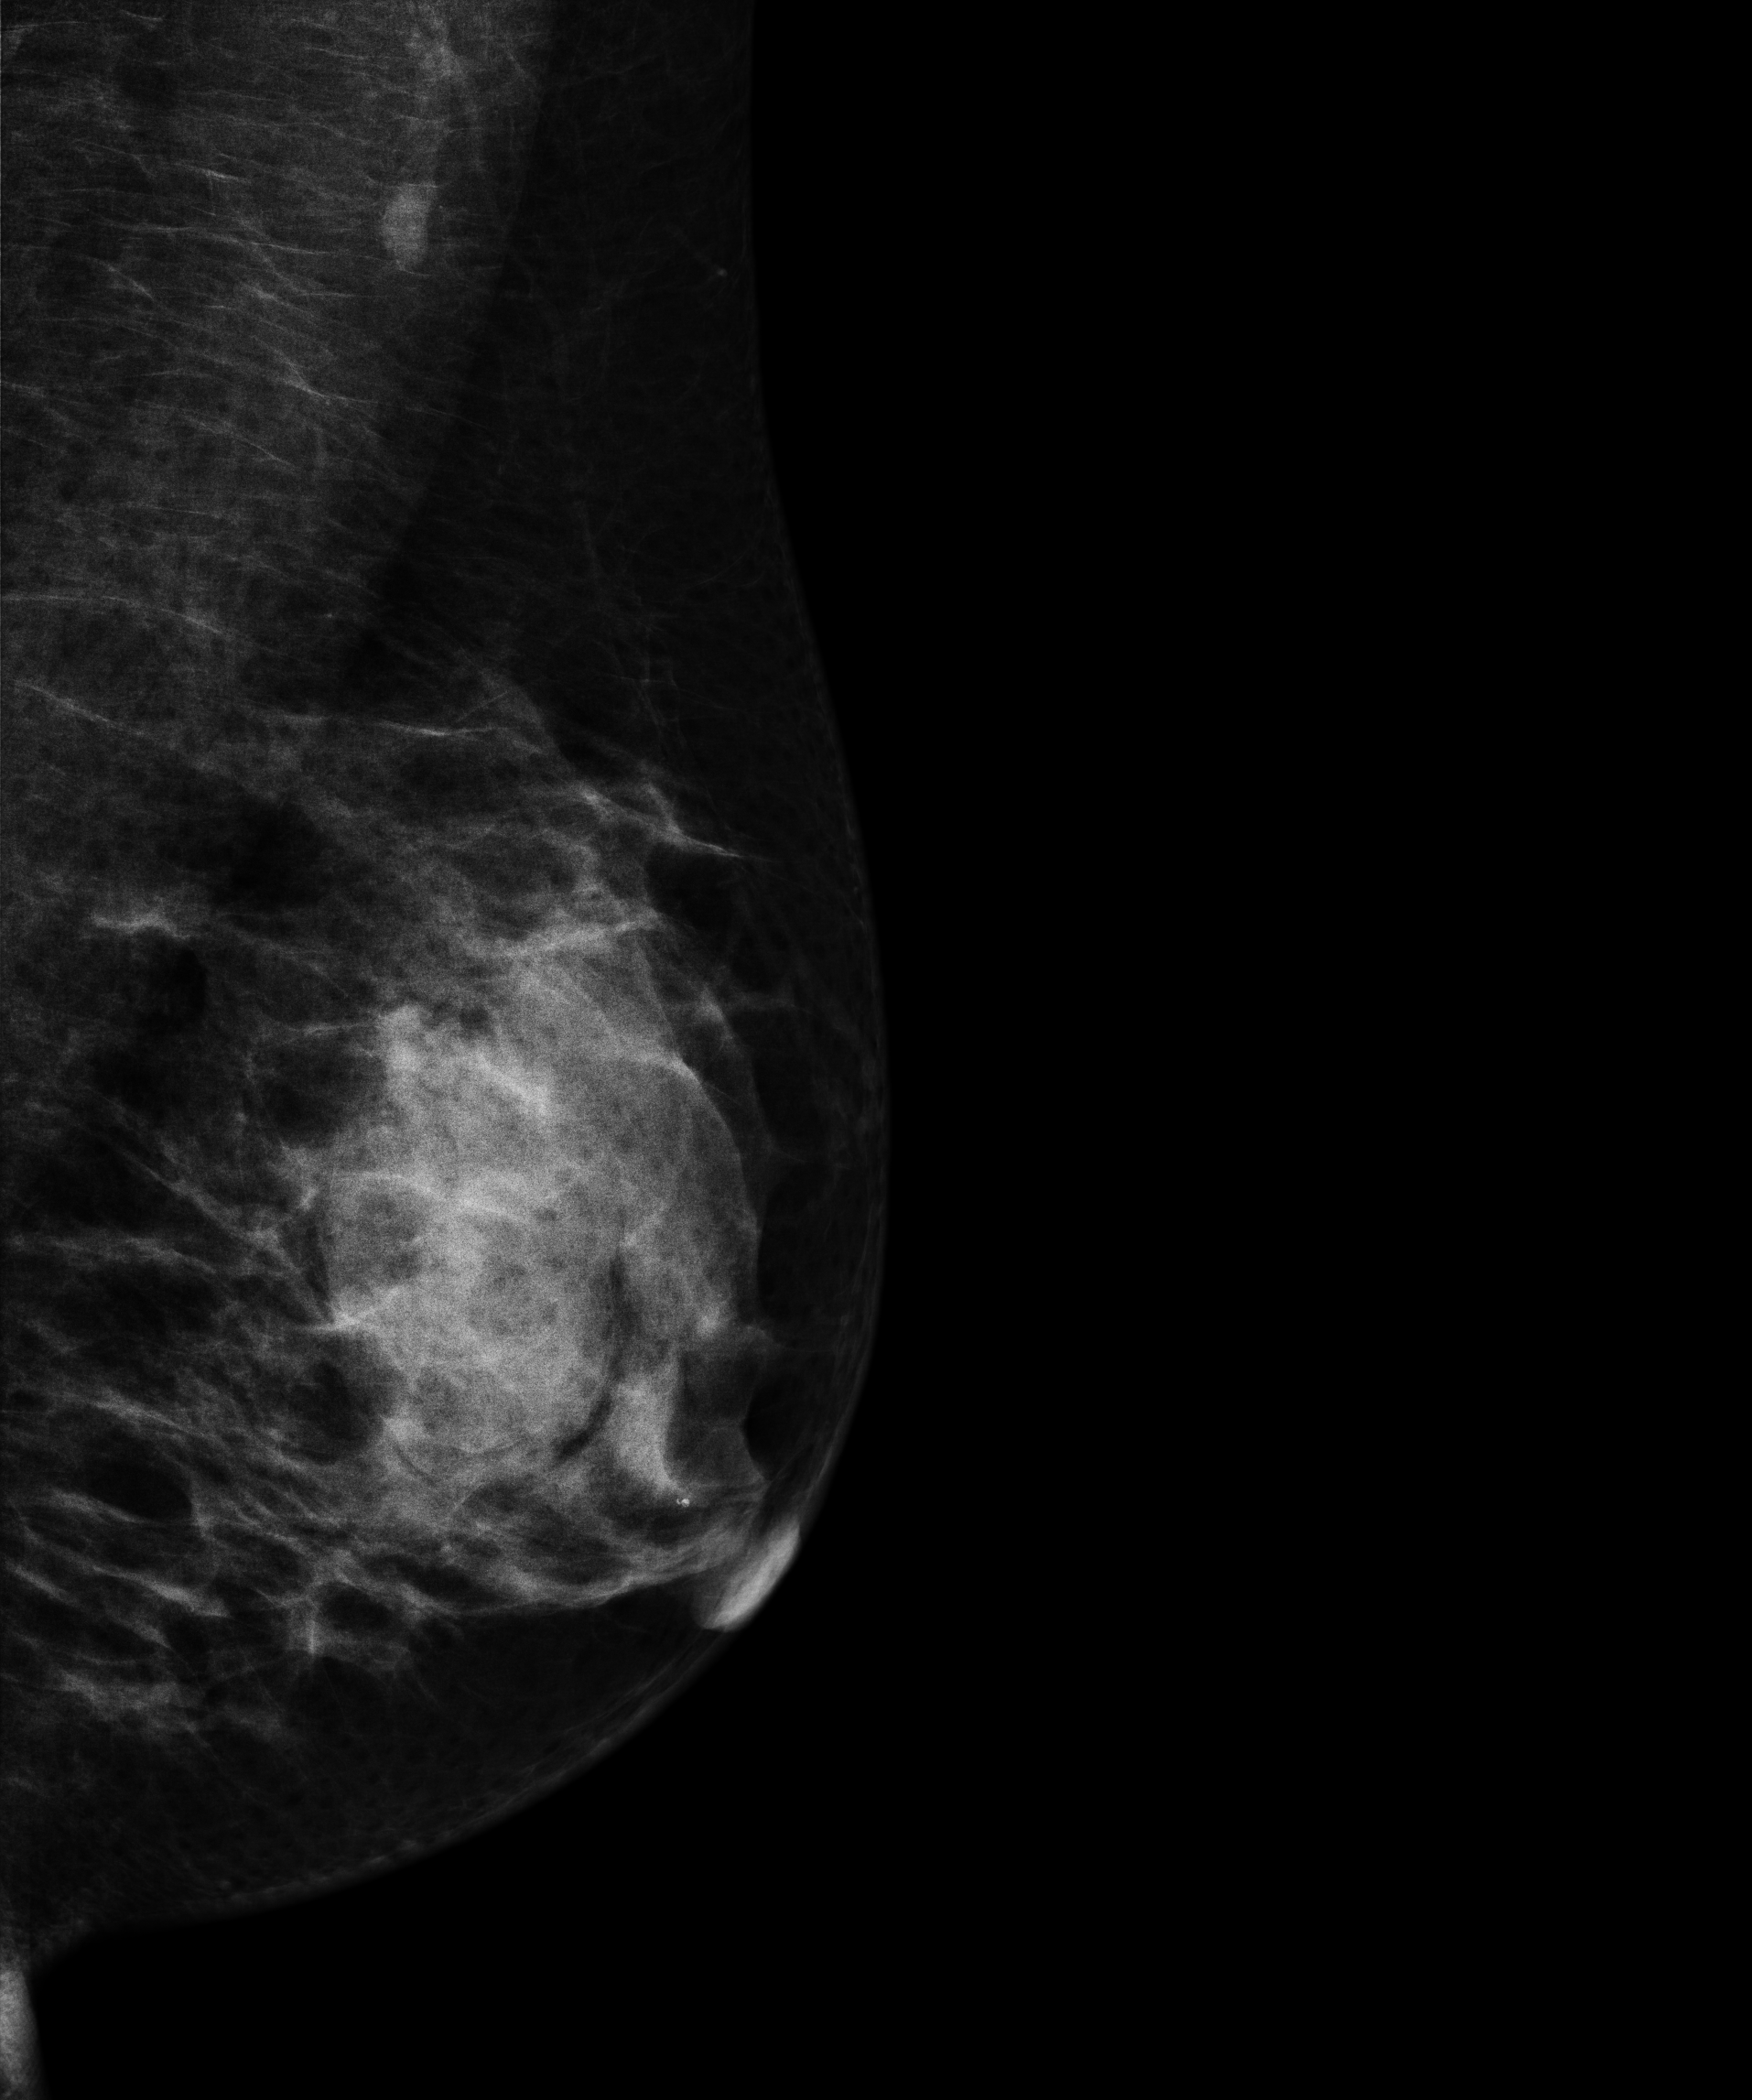
Medio-lateral oblique mammogram of the left breast. 29 y/o patient.
This breast has a mass, biopsy-proven benign.